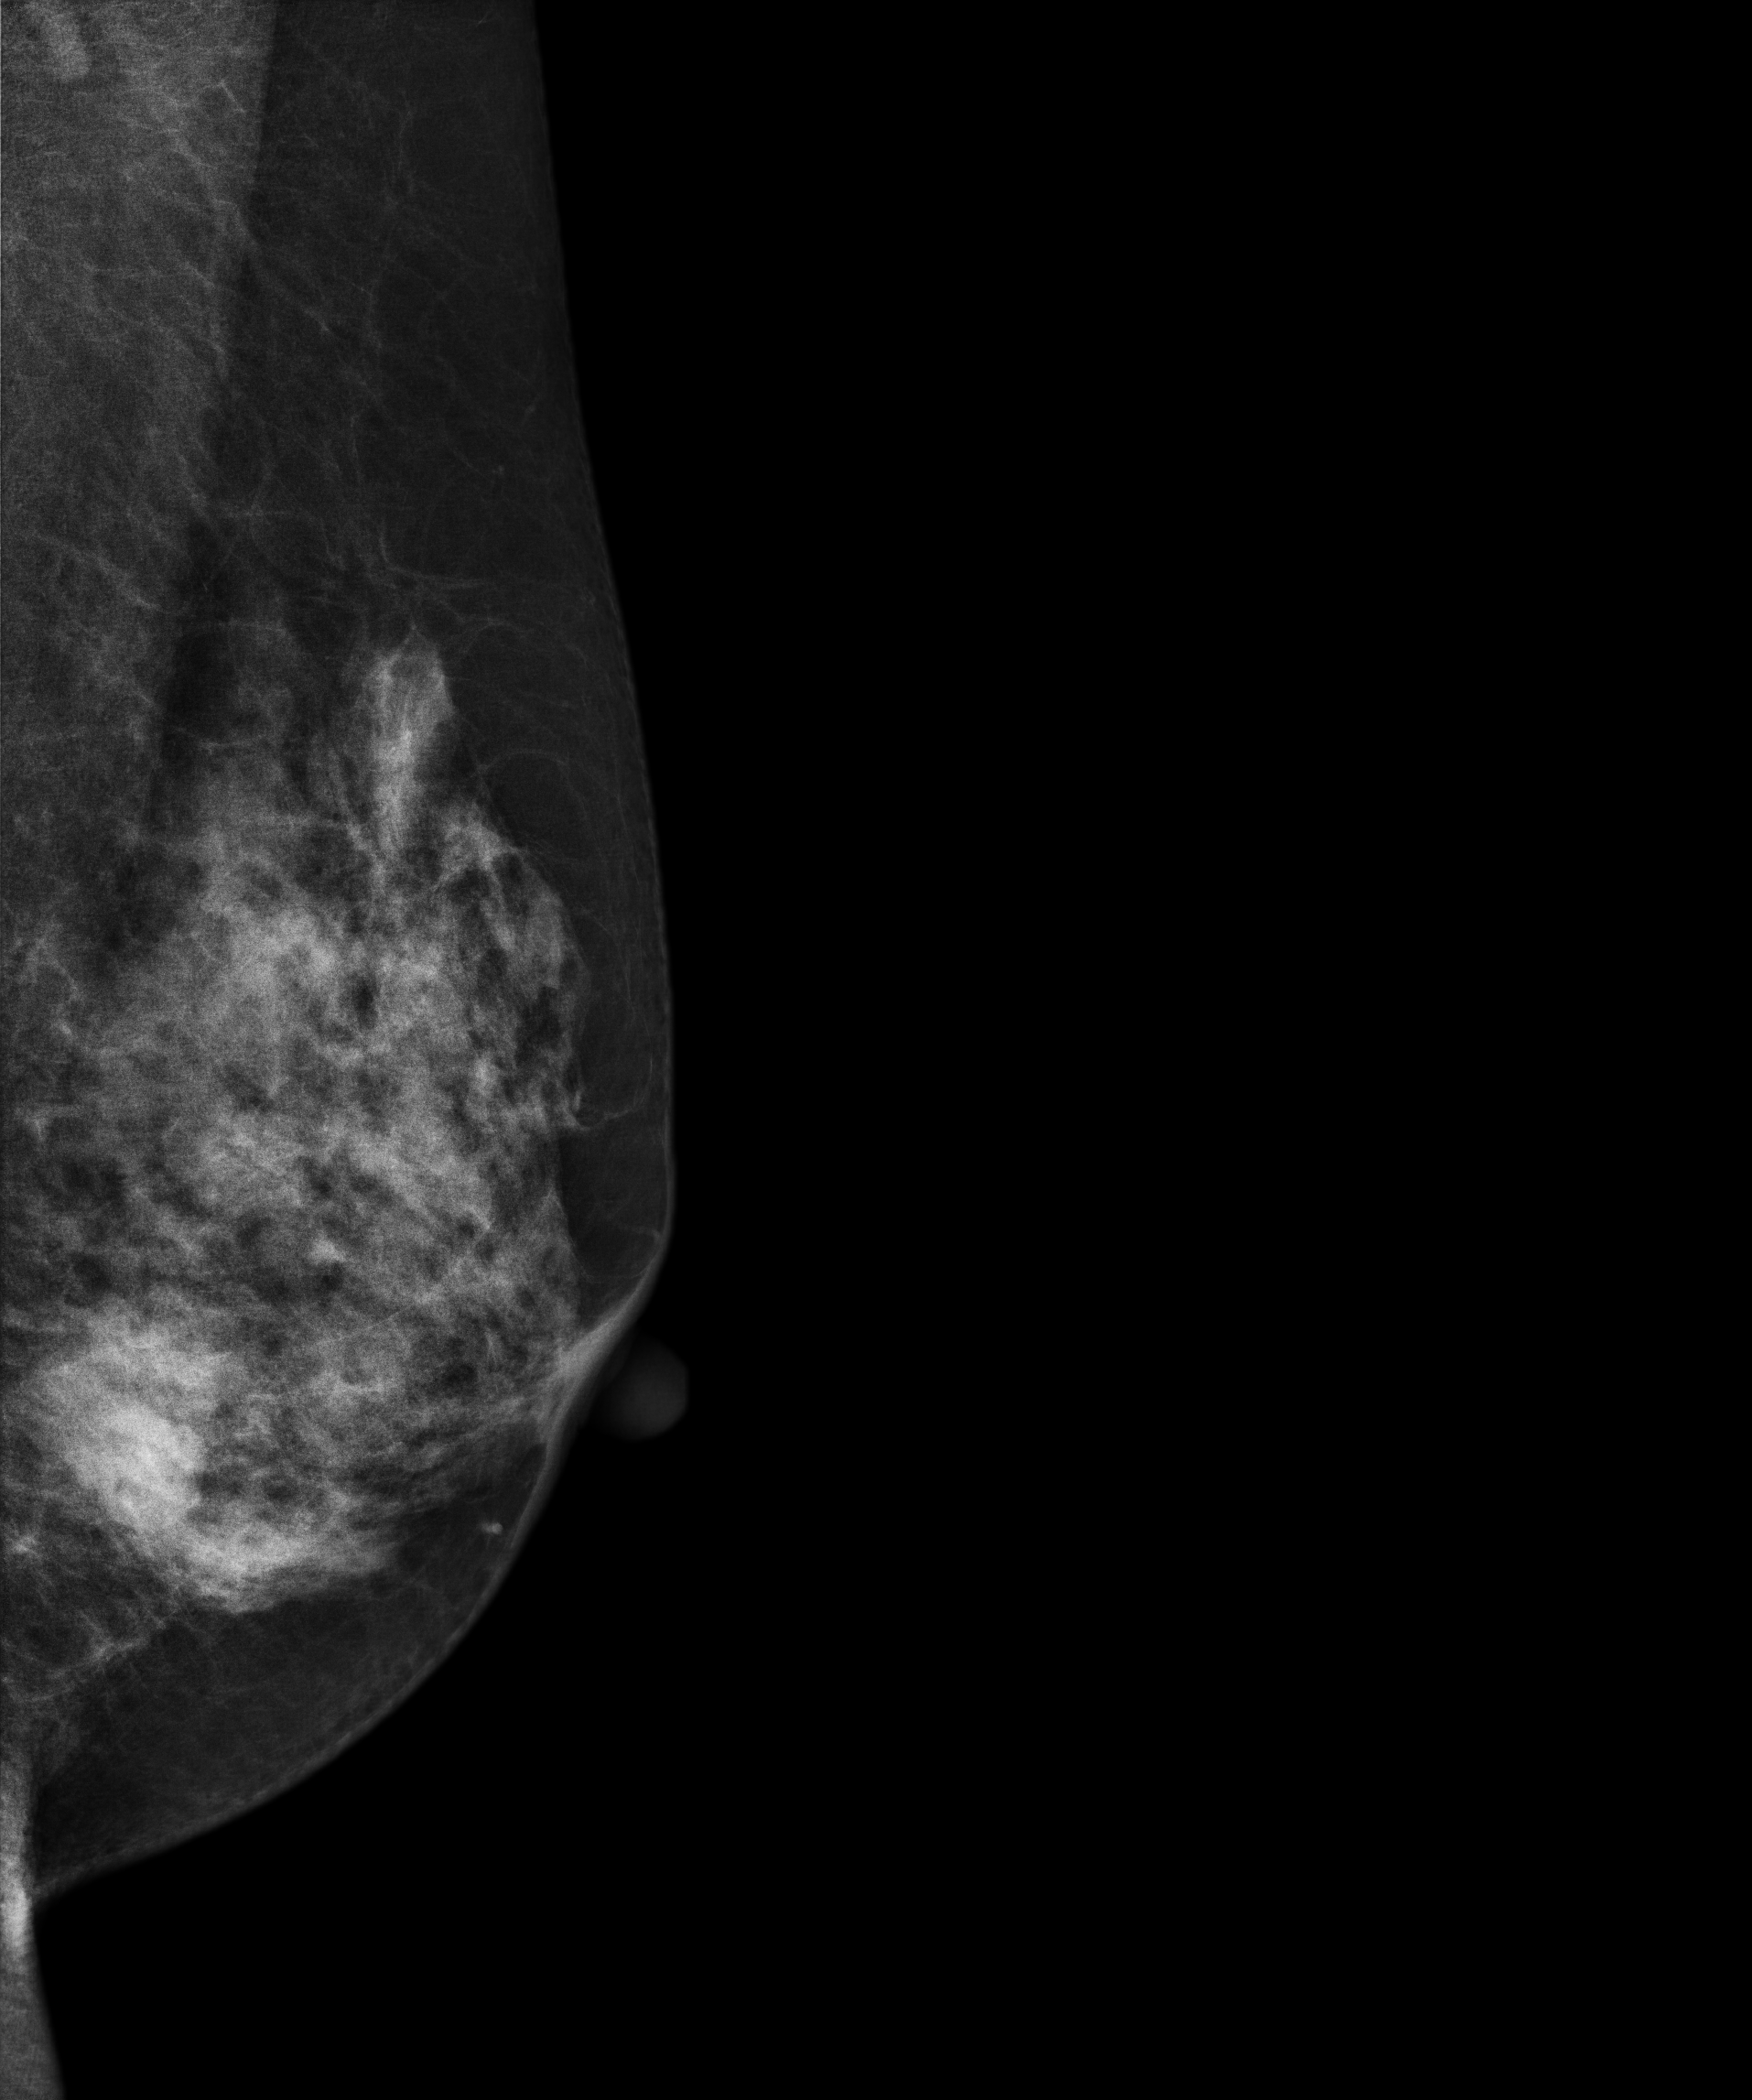
MLO mammogram of the left breast. 51-year-old patient.
This breast has a mass, biopsy-confirmed malignant. Molecular subtype: luminal B.